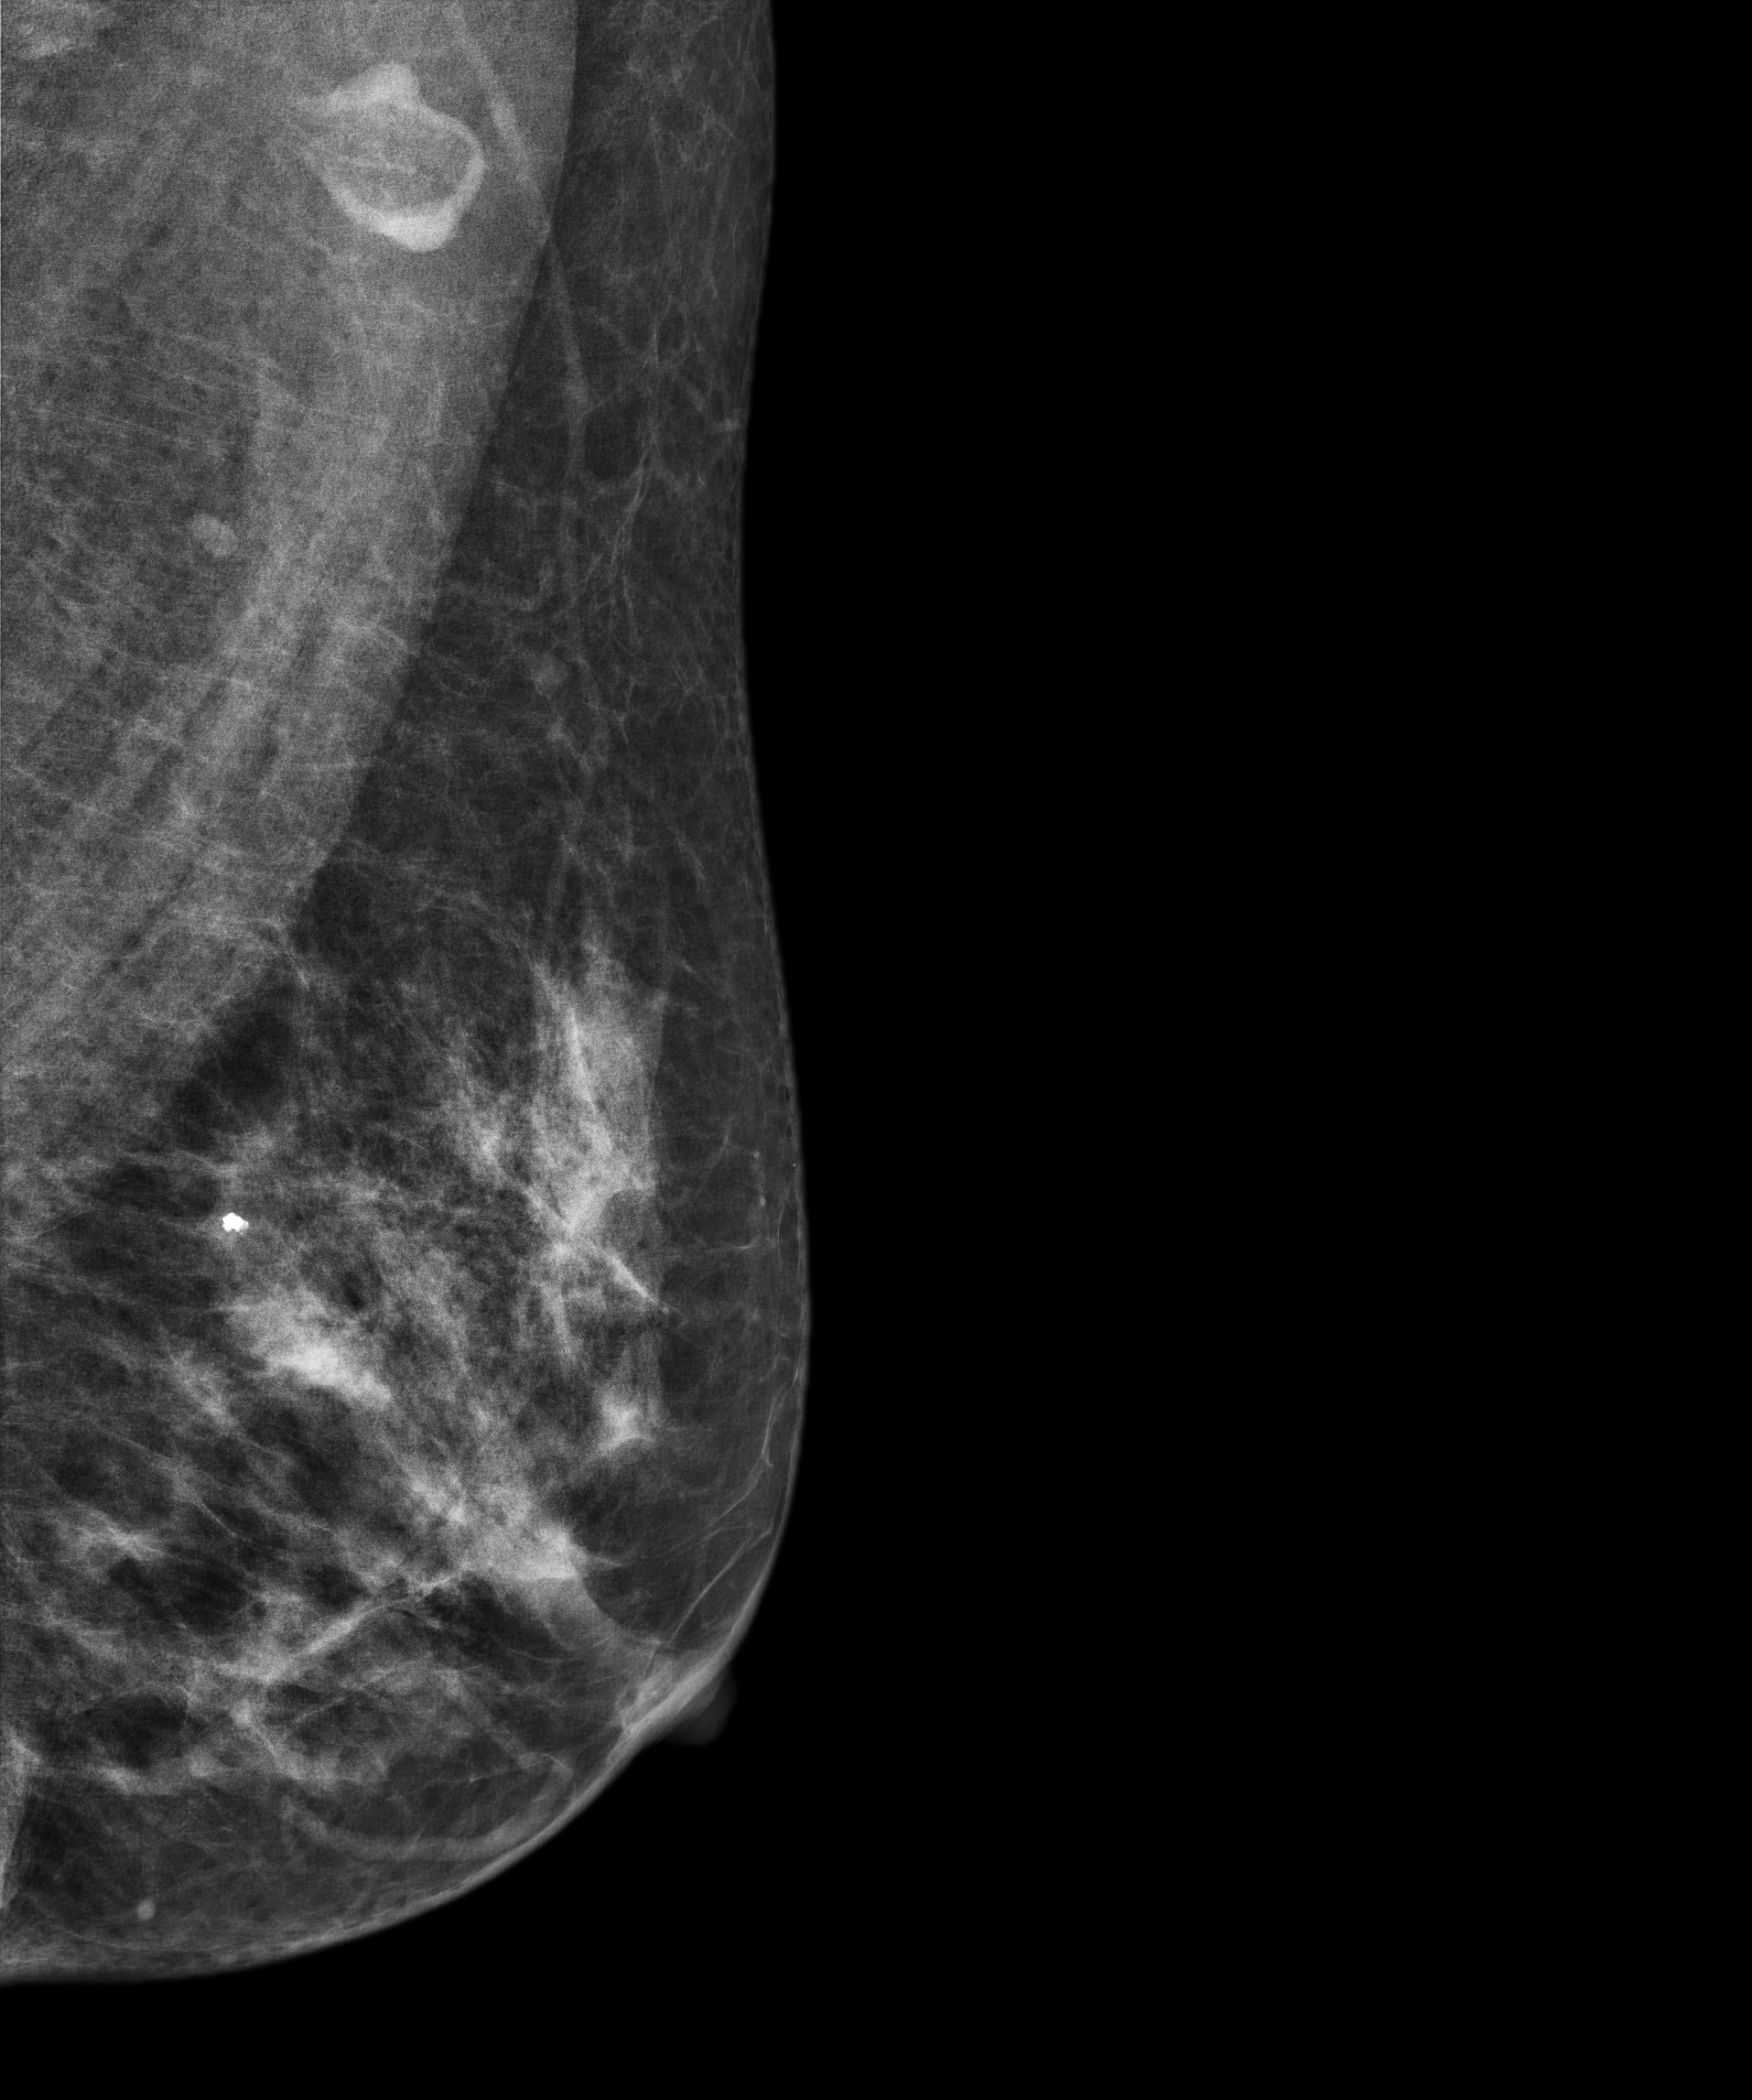
Mammogram — left MLO. 56-year-old patient.
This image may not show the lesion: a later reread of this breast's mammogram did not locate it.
This breast has a mass, histologically confirmed benign.